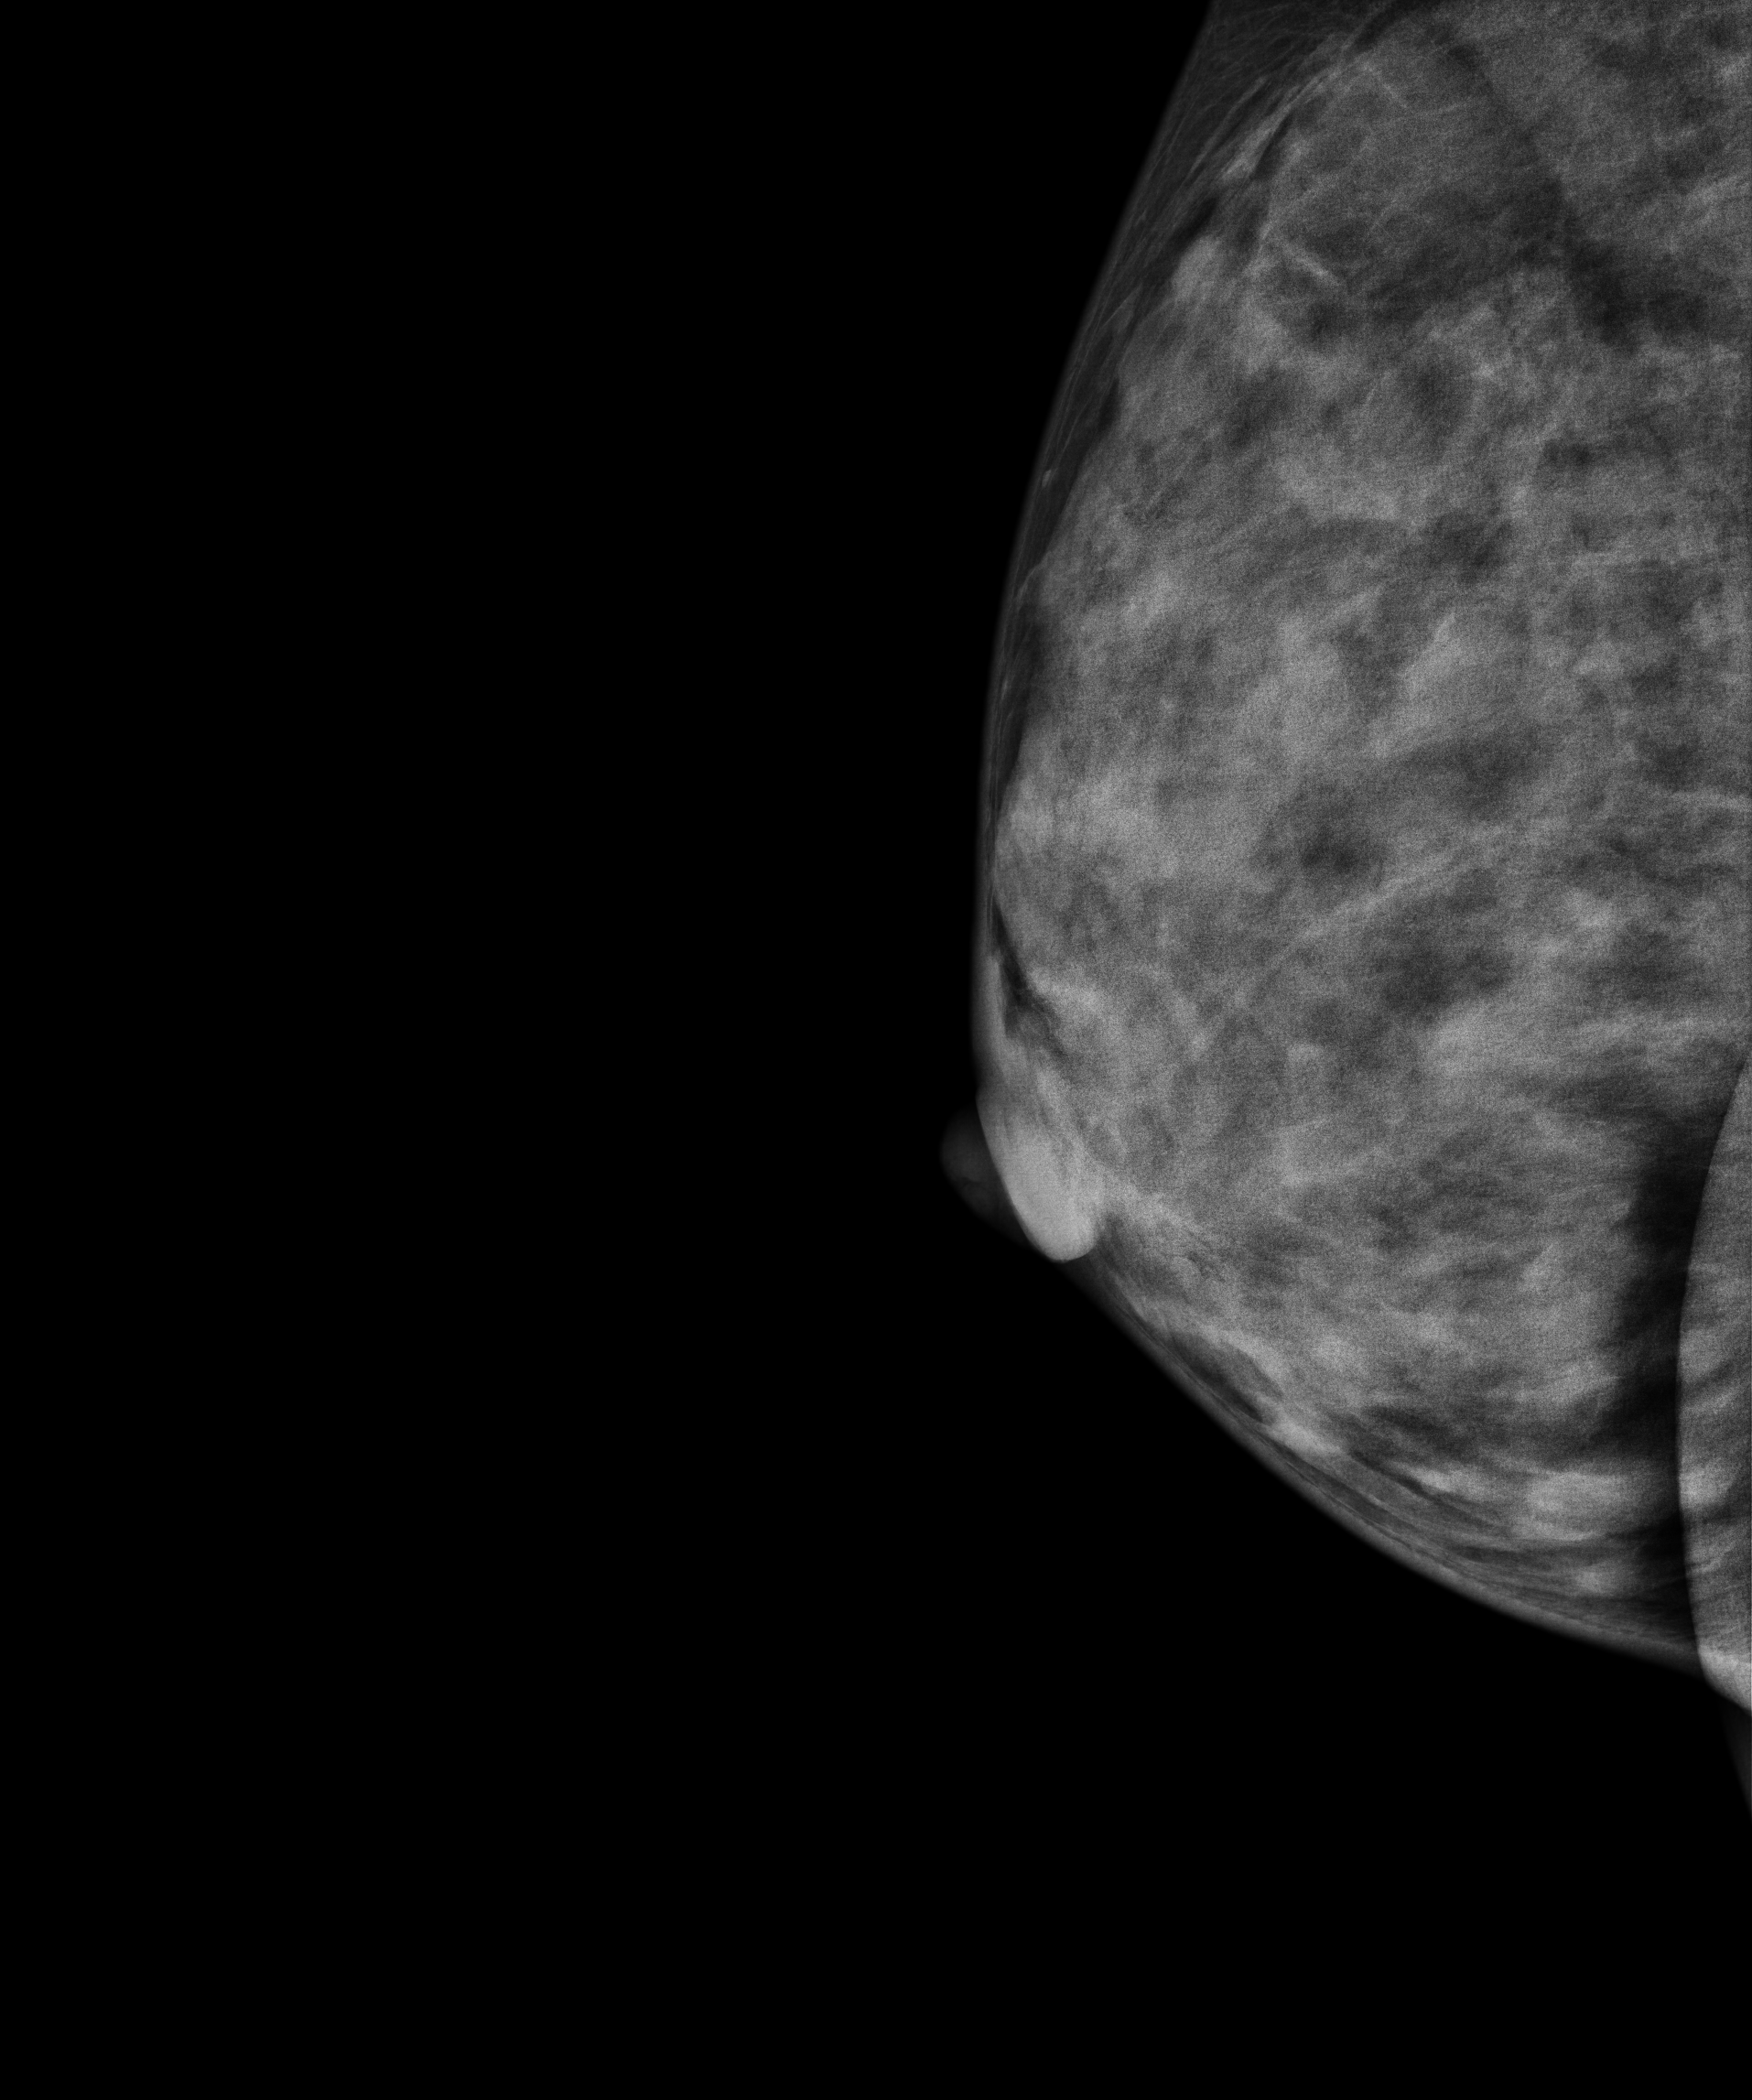
Digital mammography. Right breast, medio-lateral oblique projection. 41-year-old patient.
This breast has a mass and calcifications, histologically confirmed benign.